Left-breast mammogram, cranio-caudal. Patient age 44.
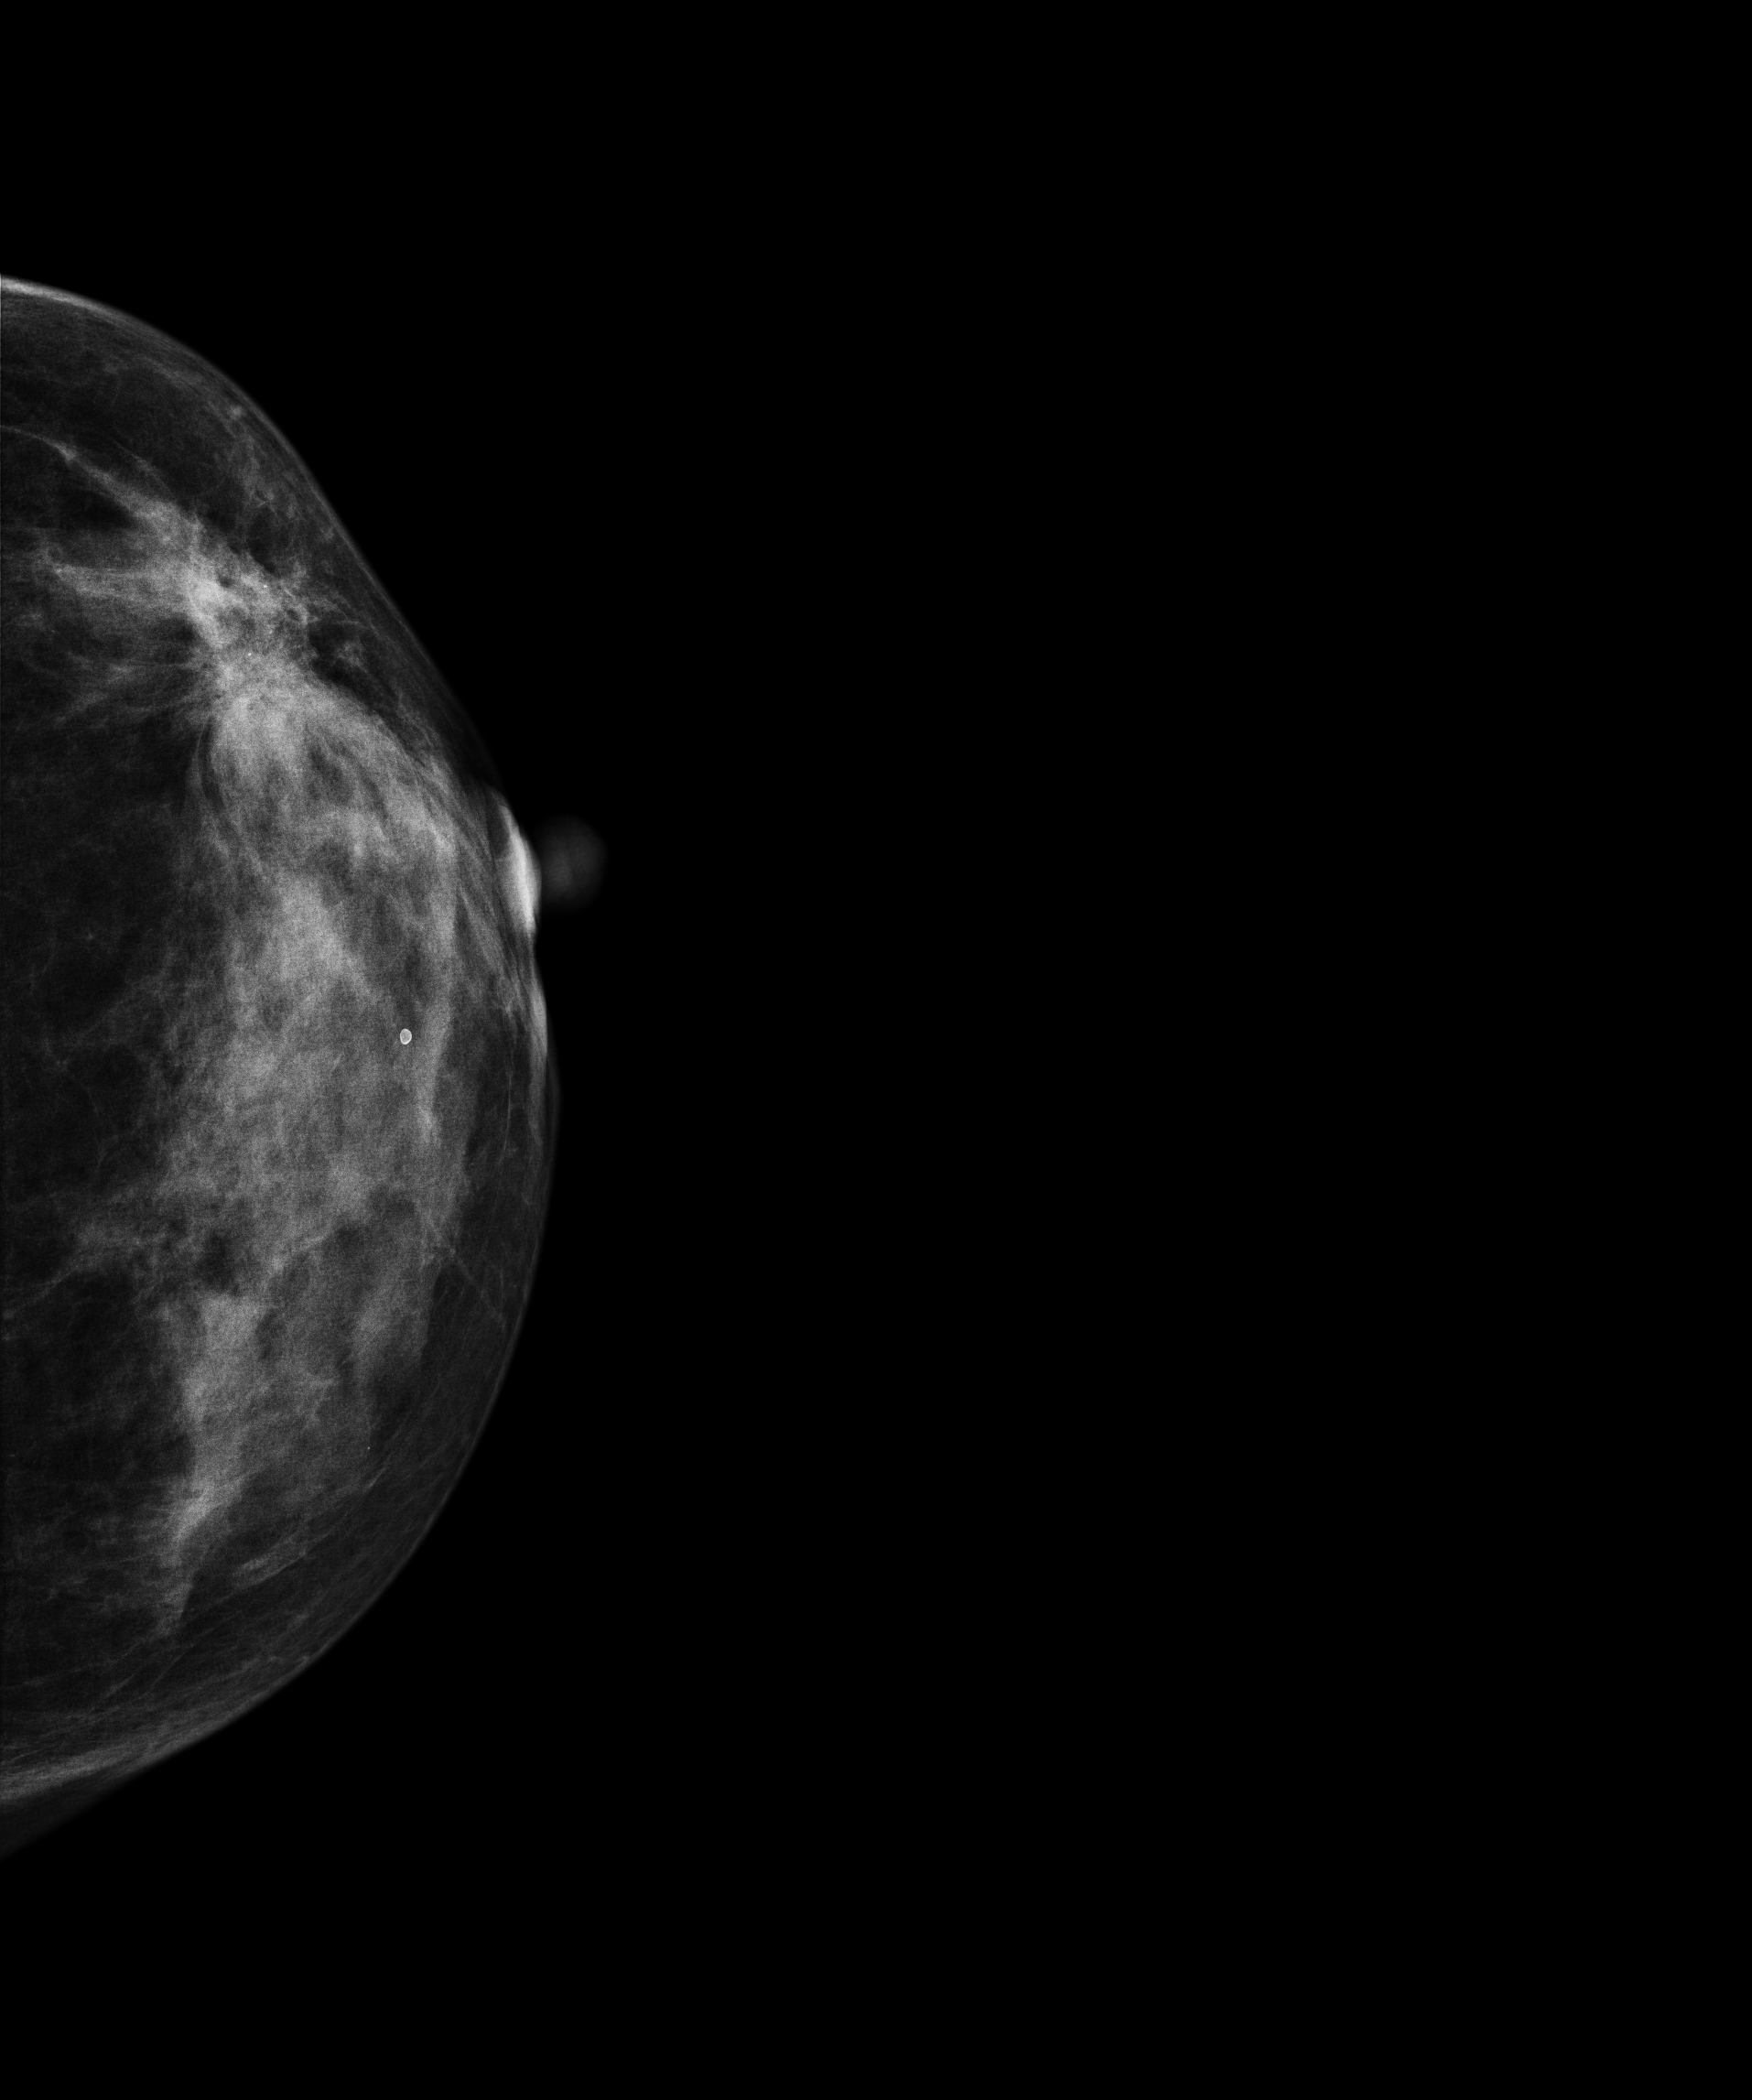
This breast has a mass and calcifications, biopsy-confirmed malignant. Molecular subtype: luminal B.